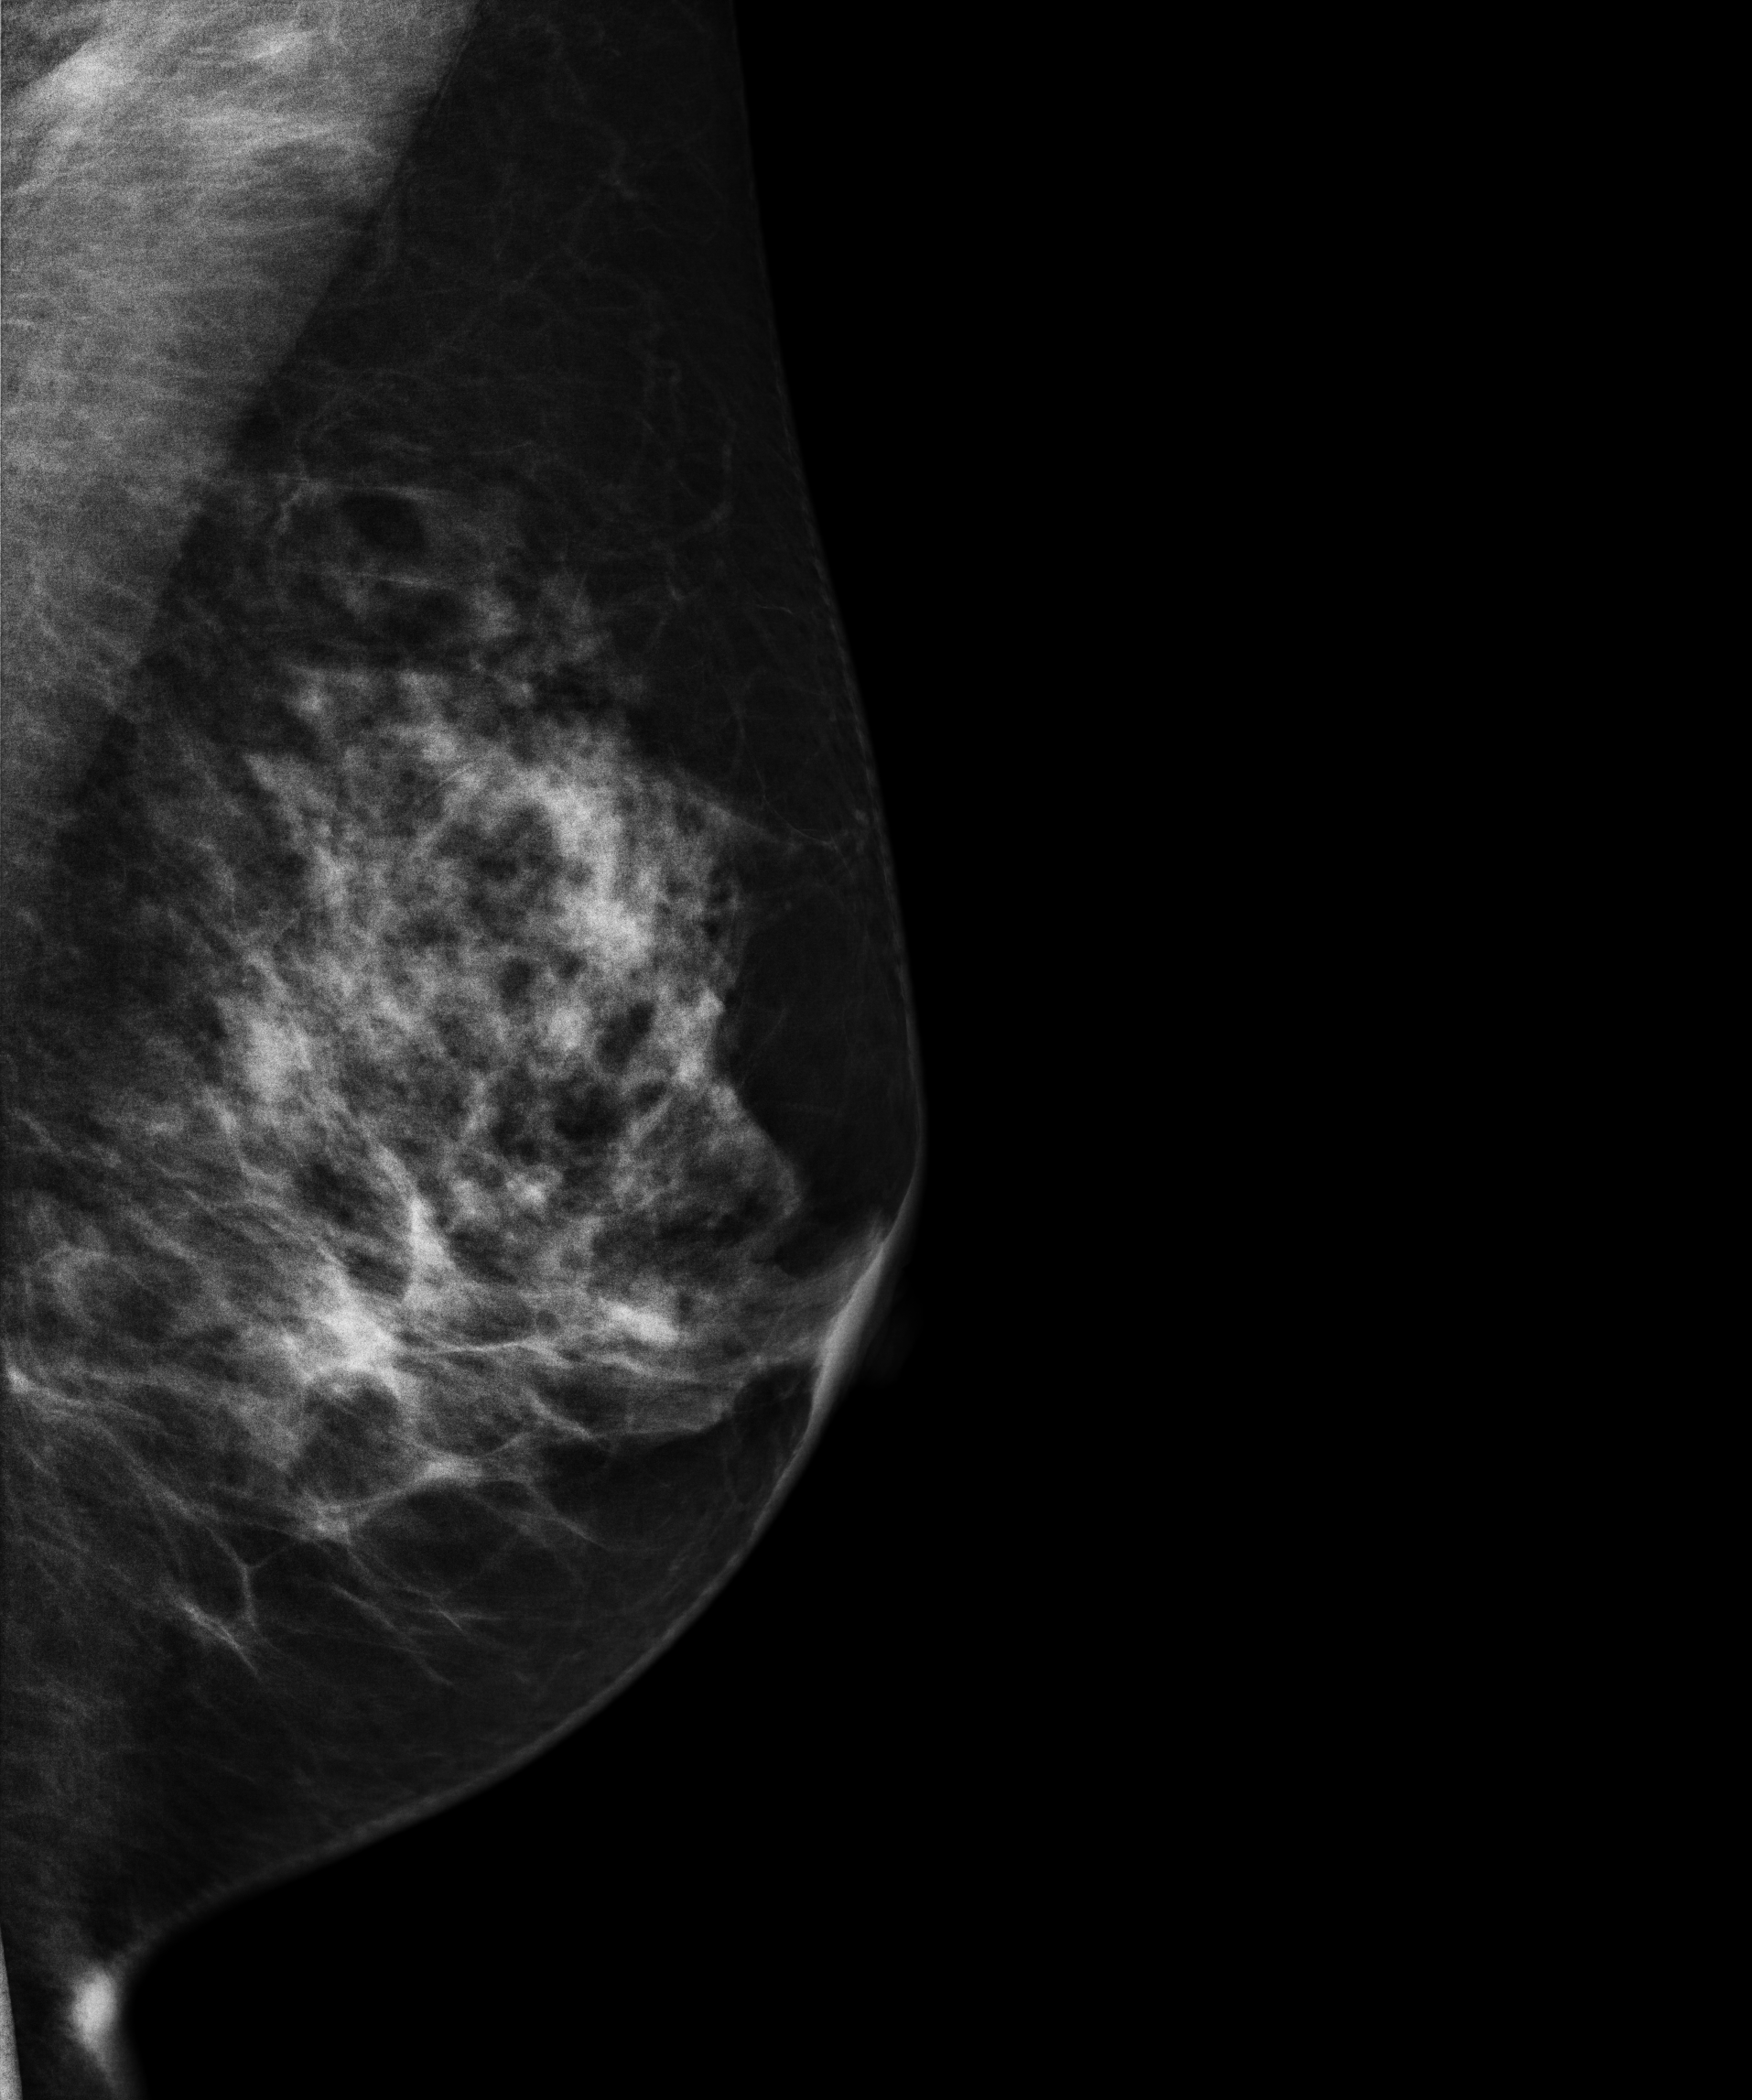
MLO mammogram of the left breast. 48-year-old patient.
This breast has a mass, biopsy-confirmed malignant.